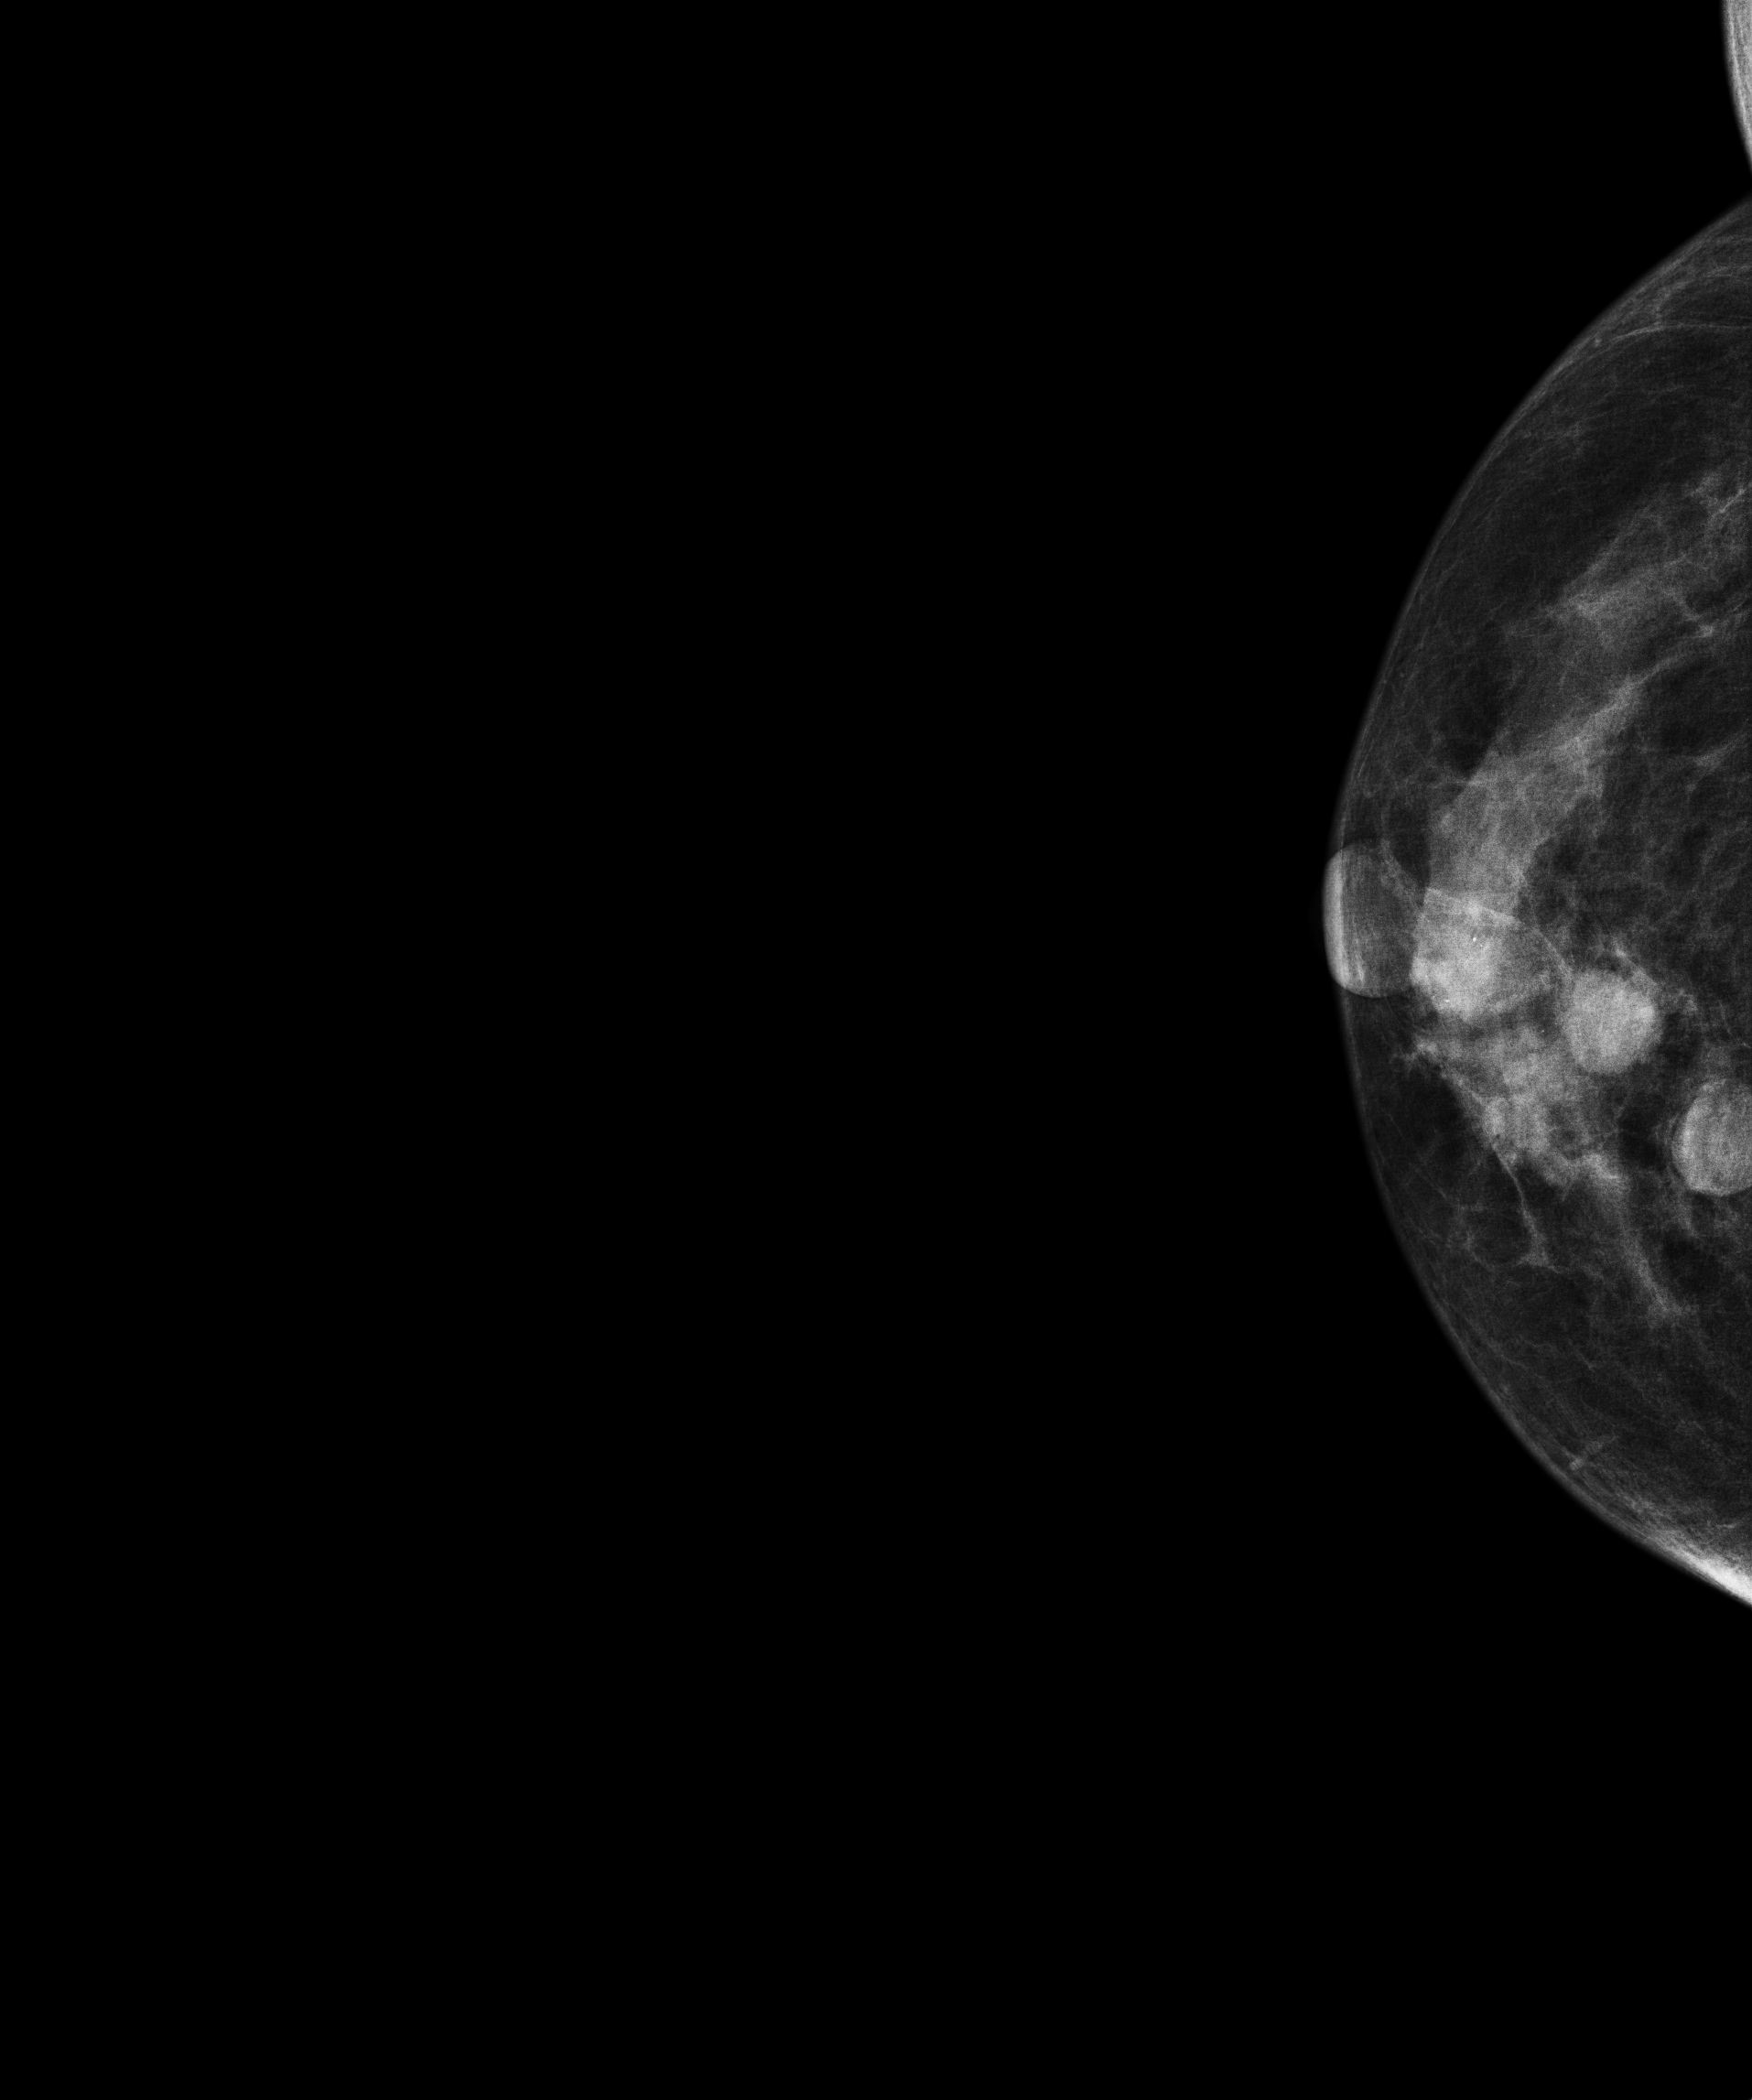
Right-breast mammogram, CC. Patient age 66.
This breast has a mass, biopsy-proven malignant. Molecular subtype: luminal B.